MLO mammogram of the left breast. 53-year-old patient.
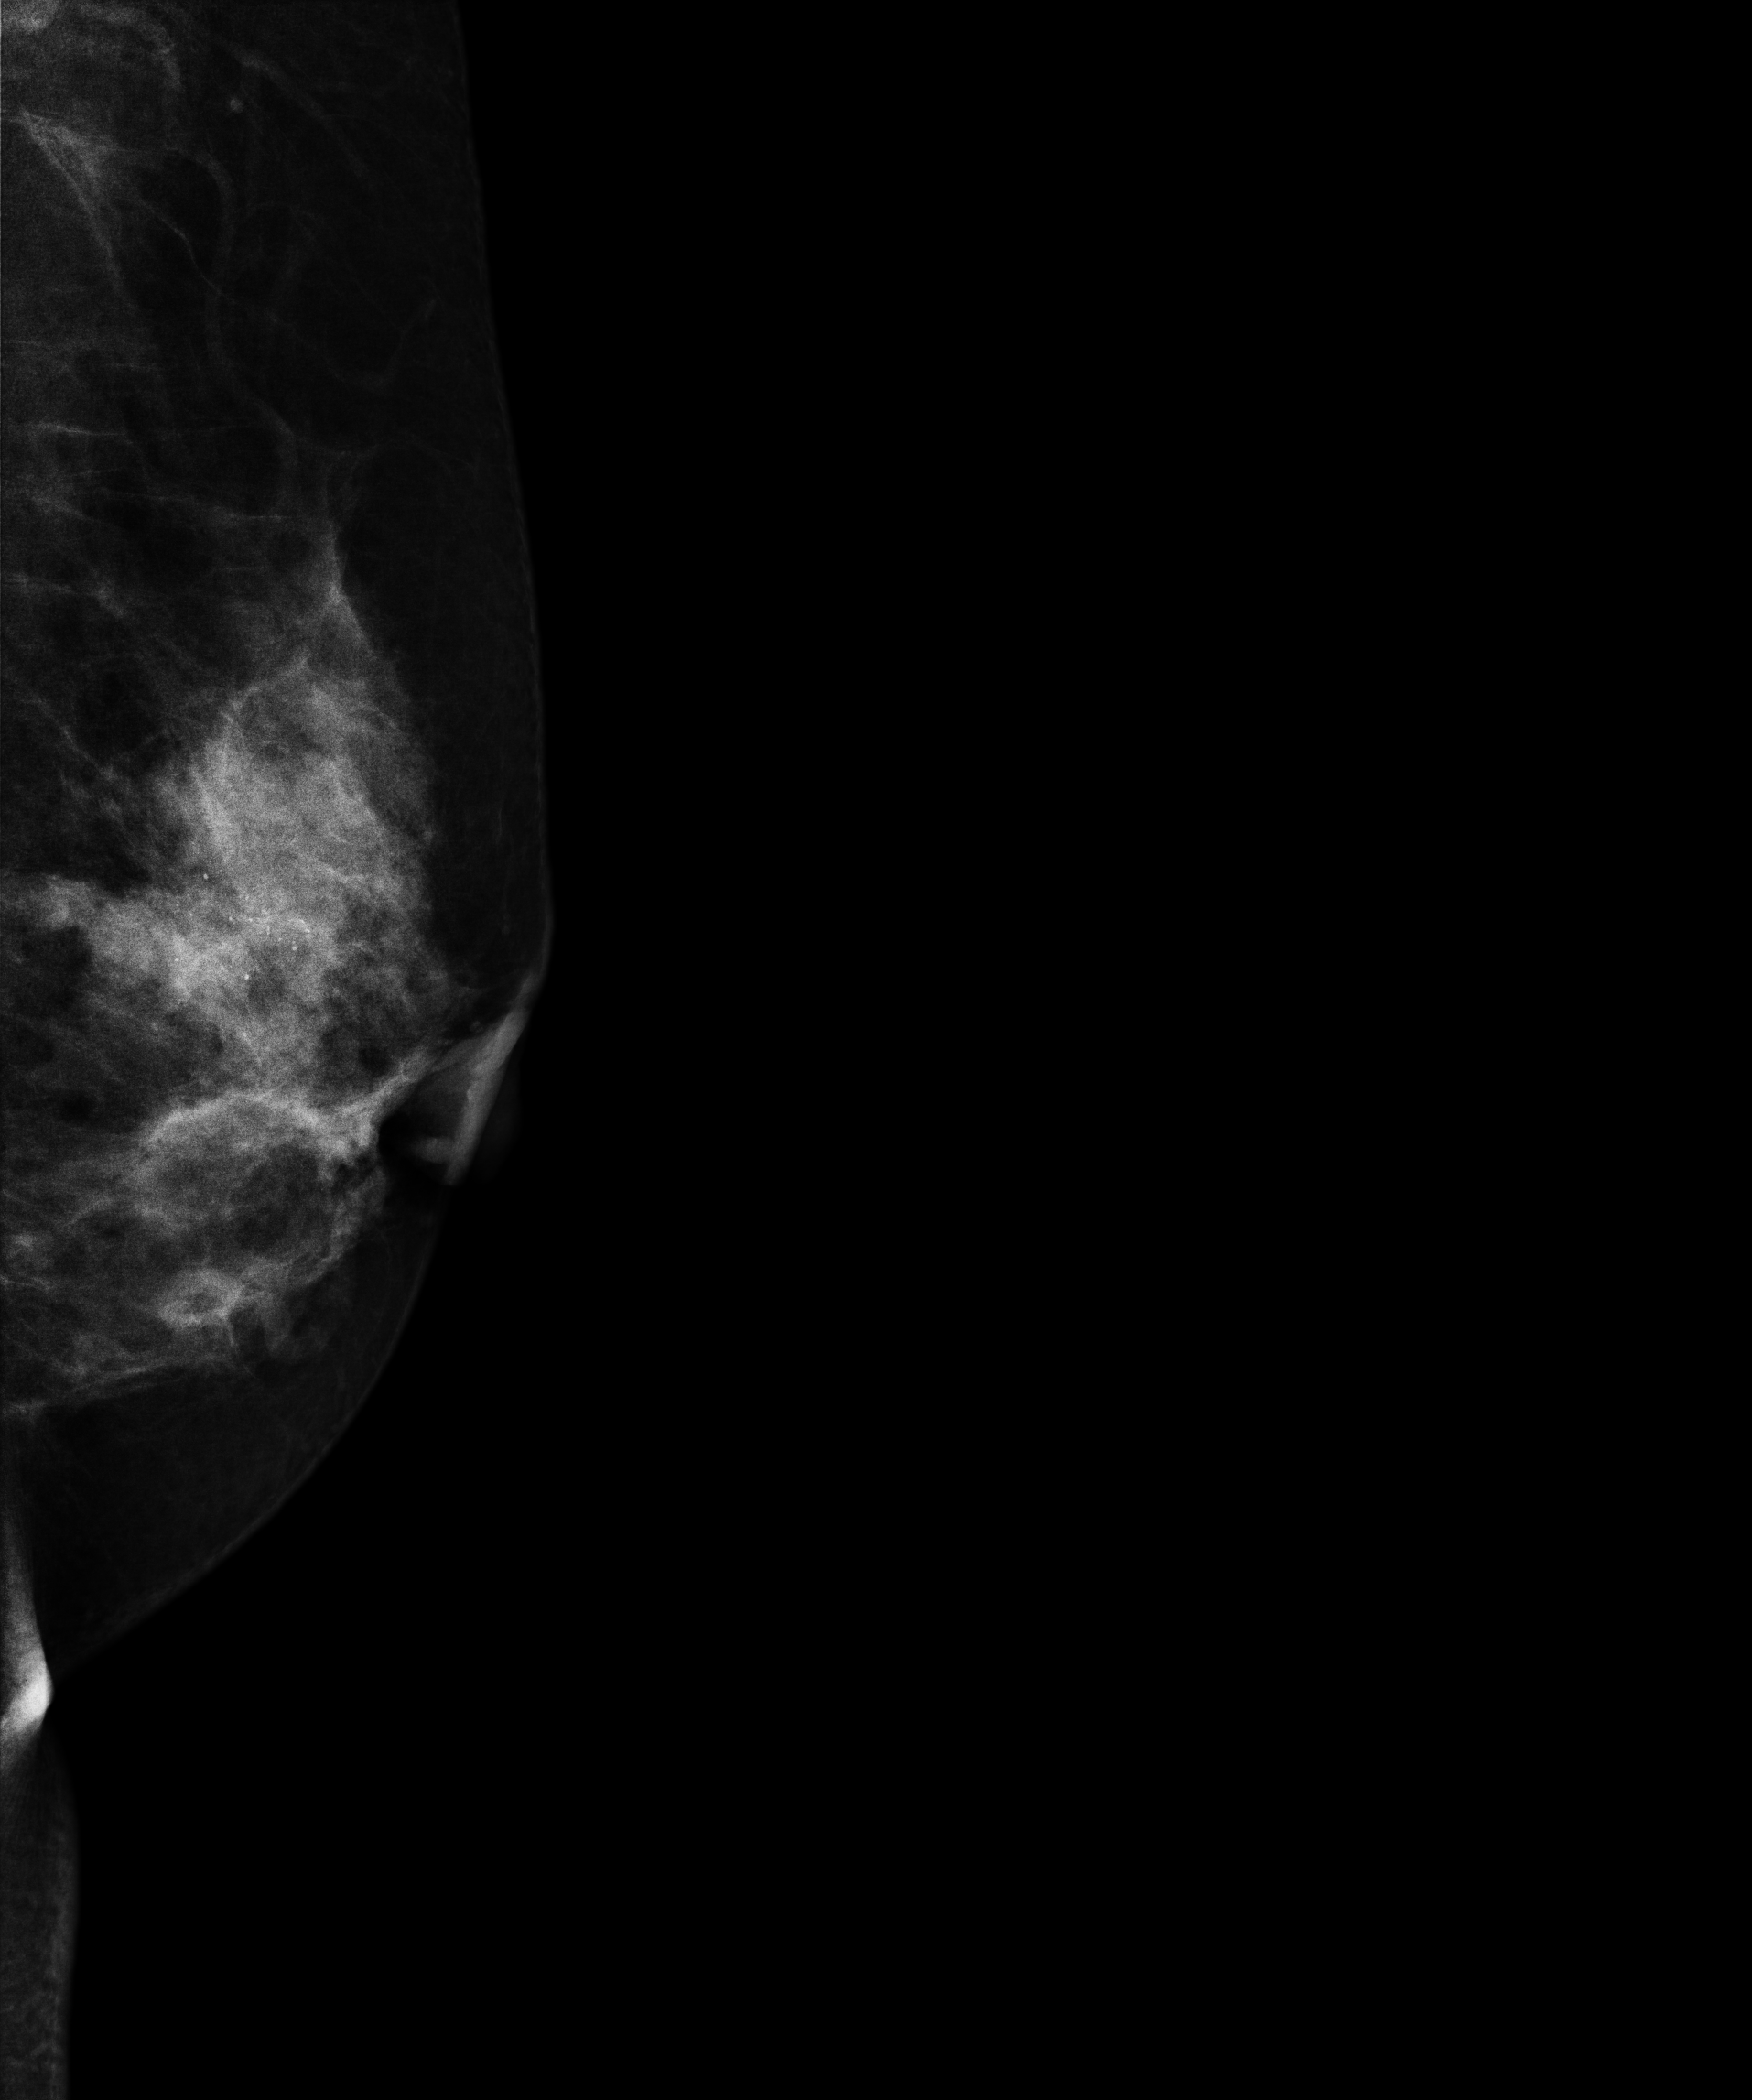
This breast has a mass and calcifications, histologically confirmed malignant.